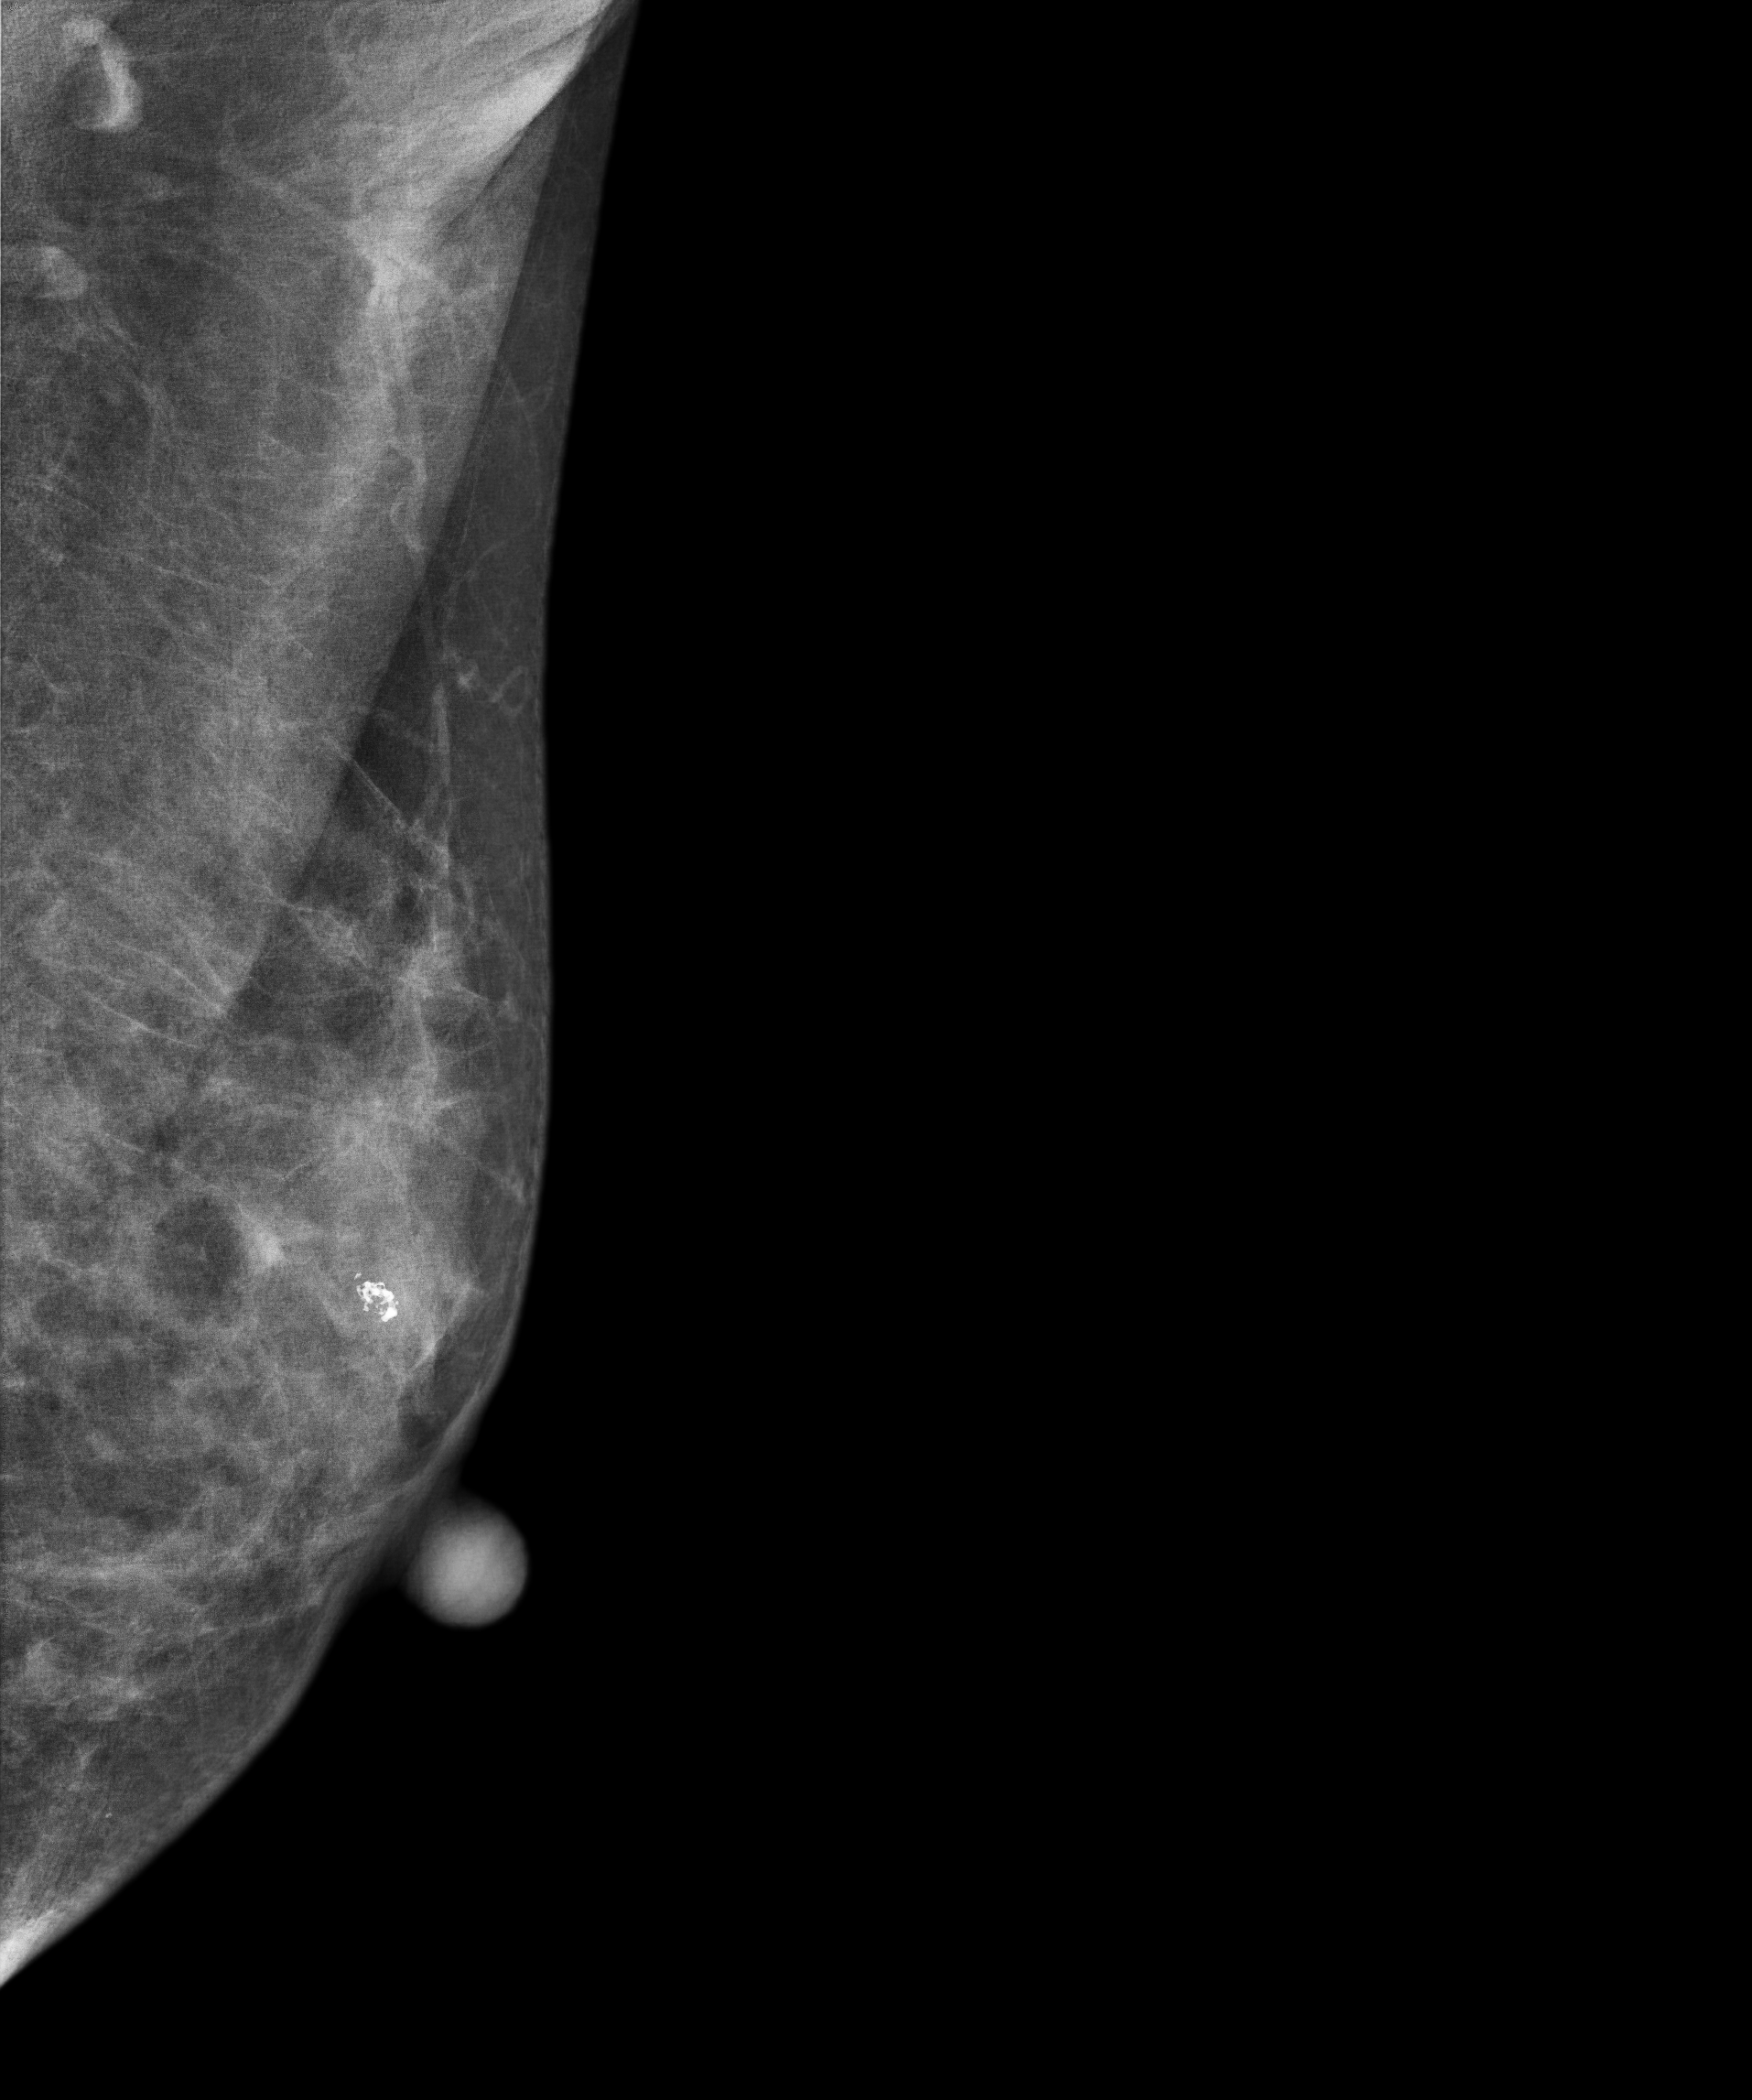
MLO mammogram of the left breast. 41 y/o patient.
This breast has calcifications, pathology-confirmed benign.